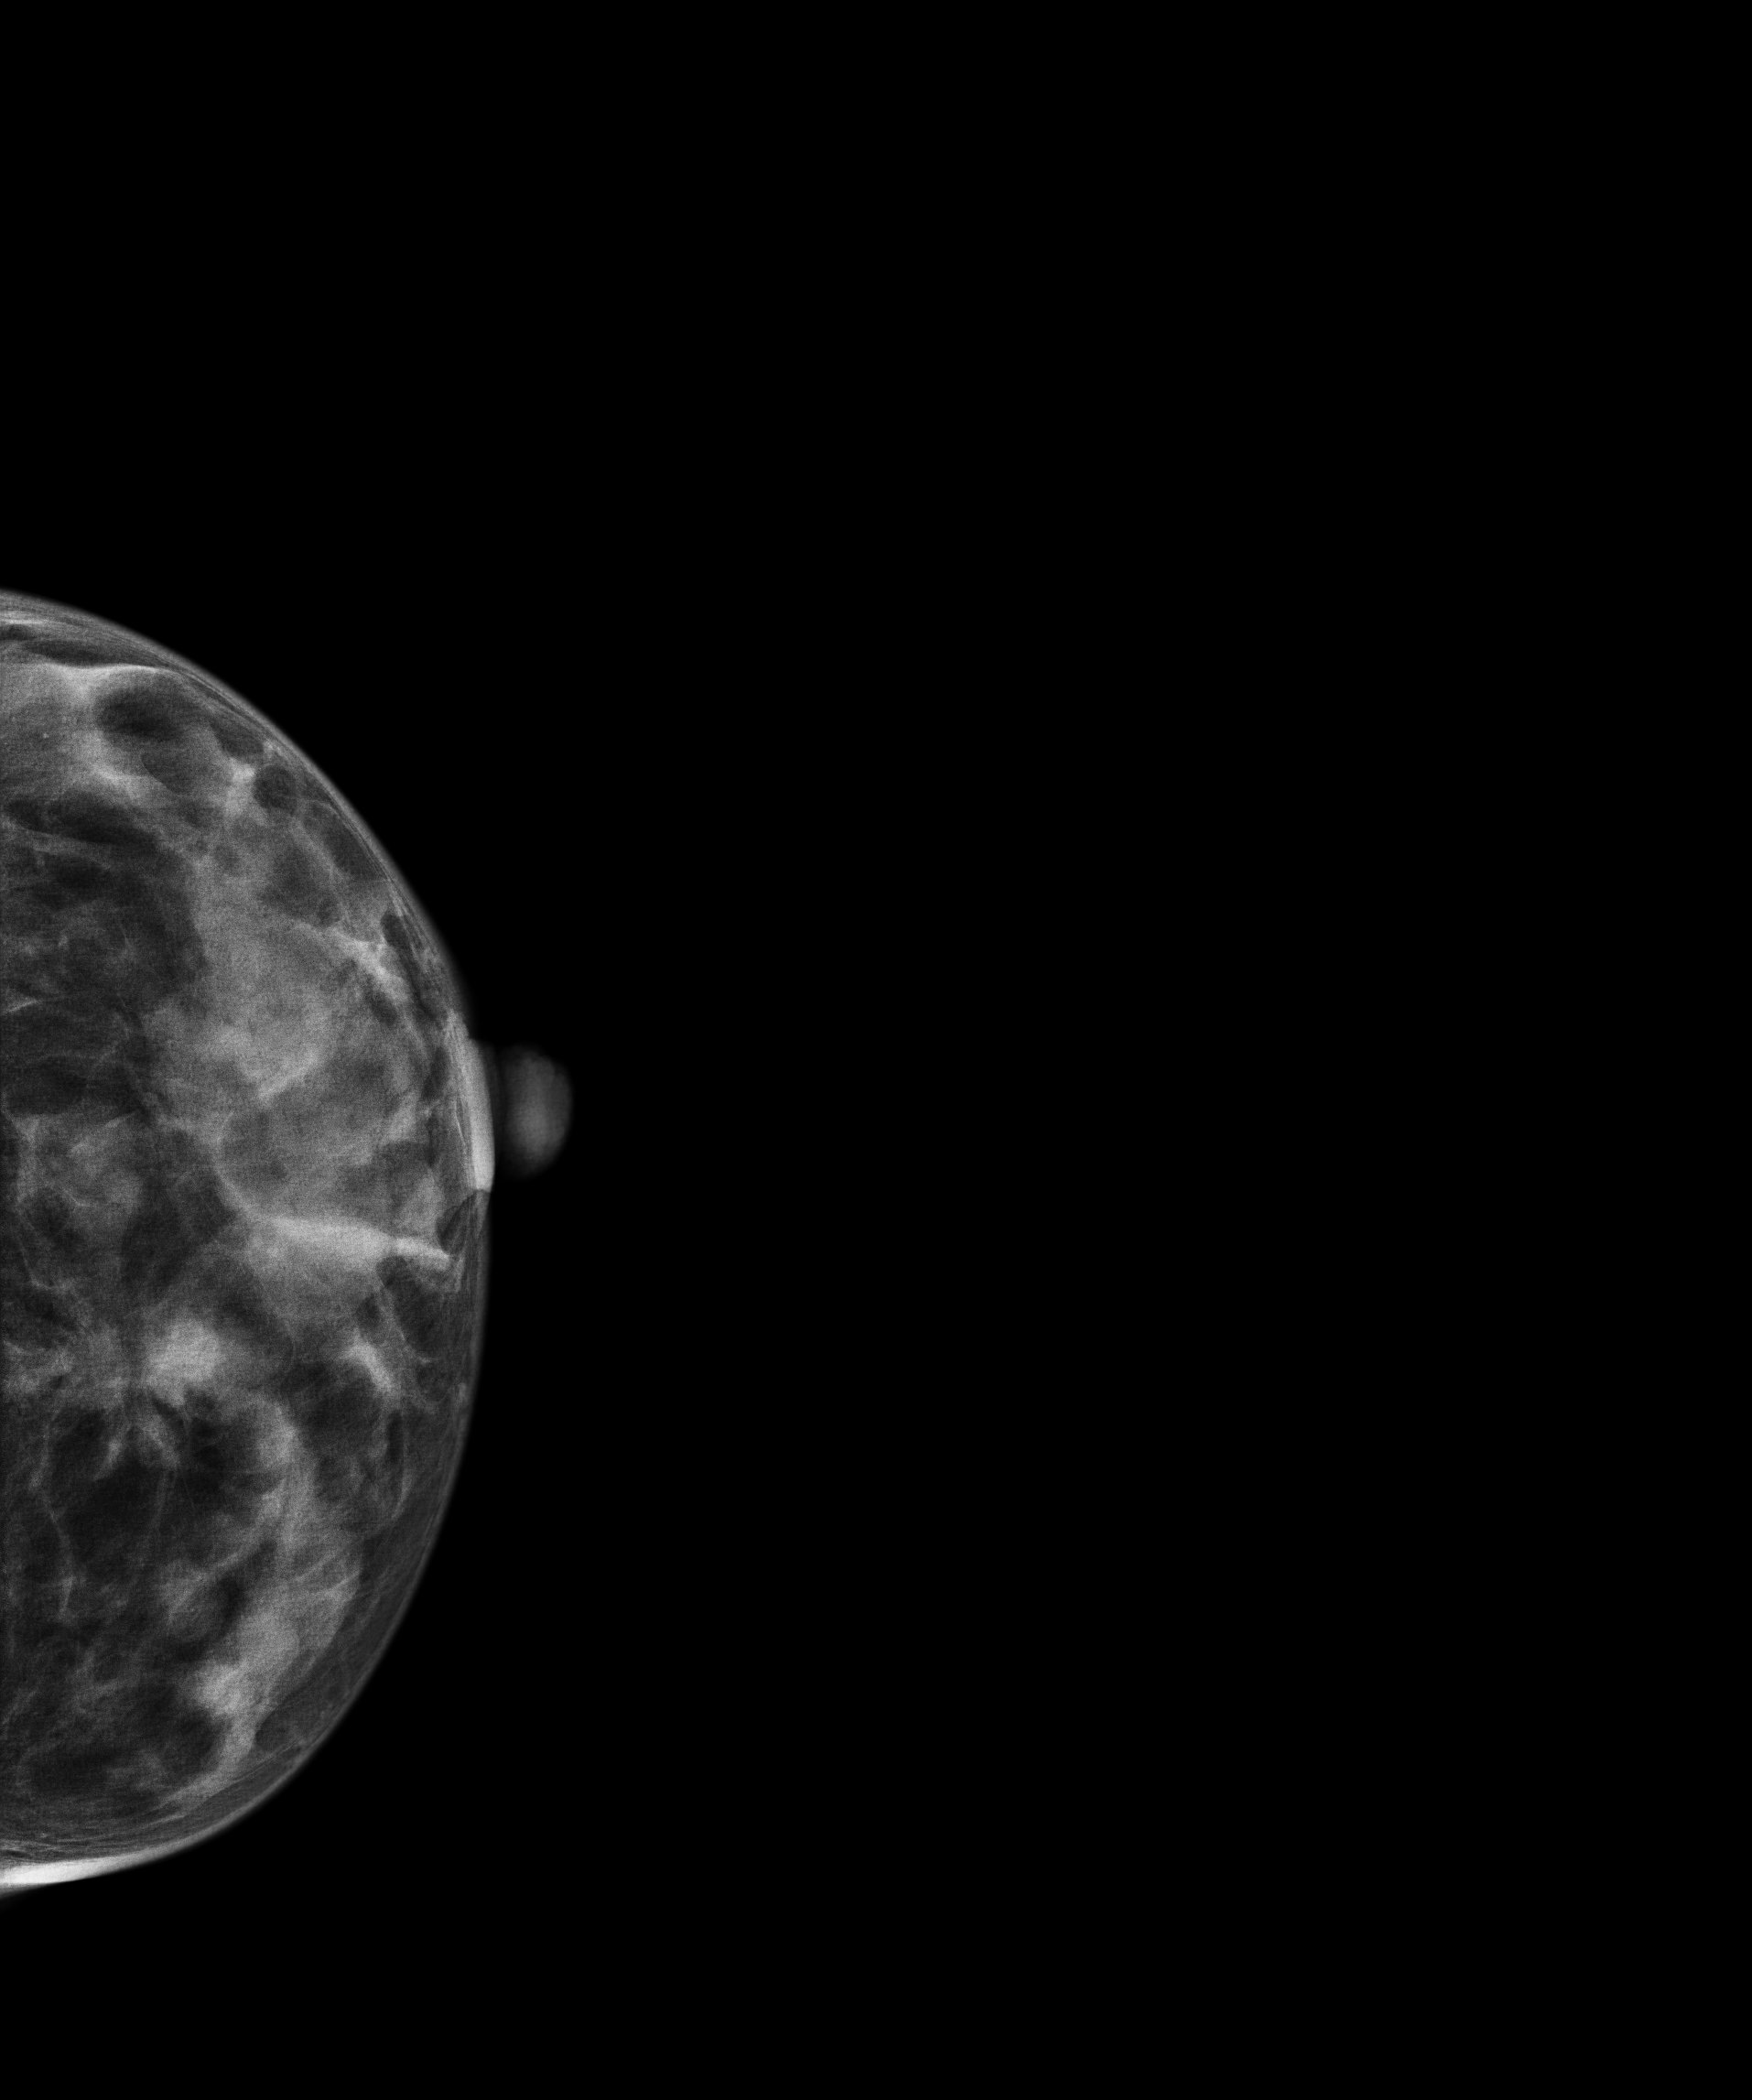
Mammogram — left CC. 41-year-old patient.
This breast has a mass, histologically confirmed malignant.